Mammogram, left breast, MLO view. 52-year-old patient.
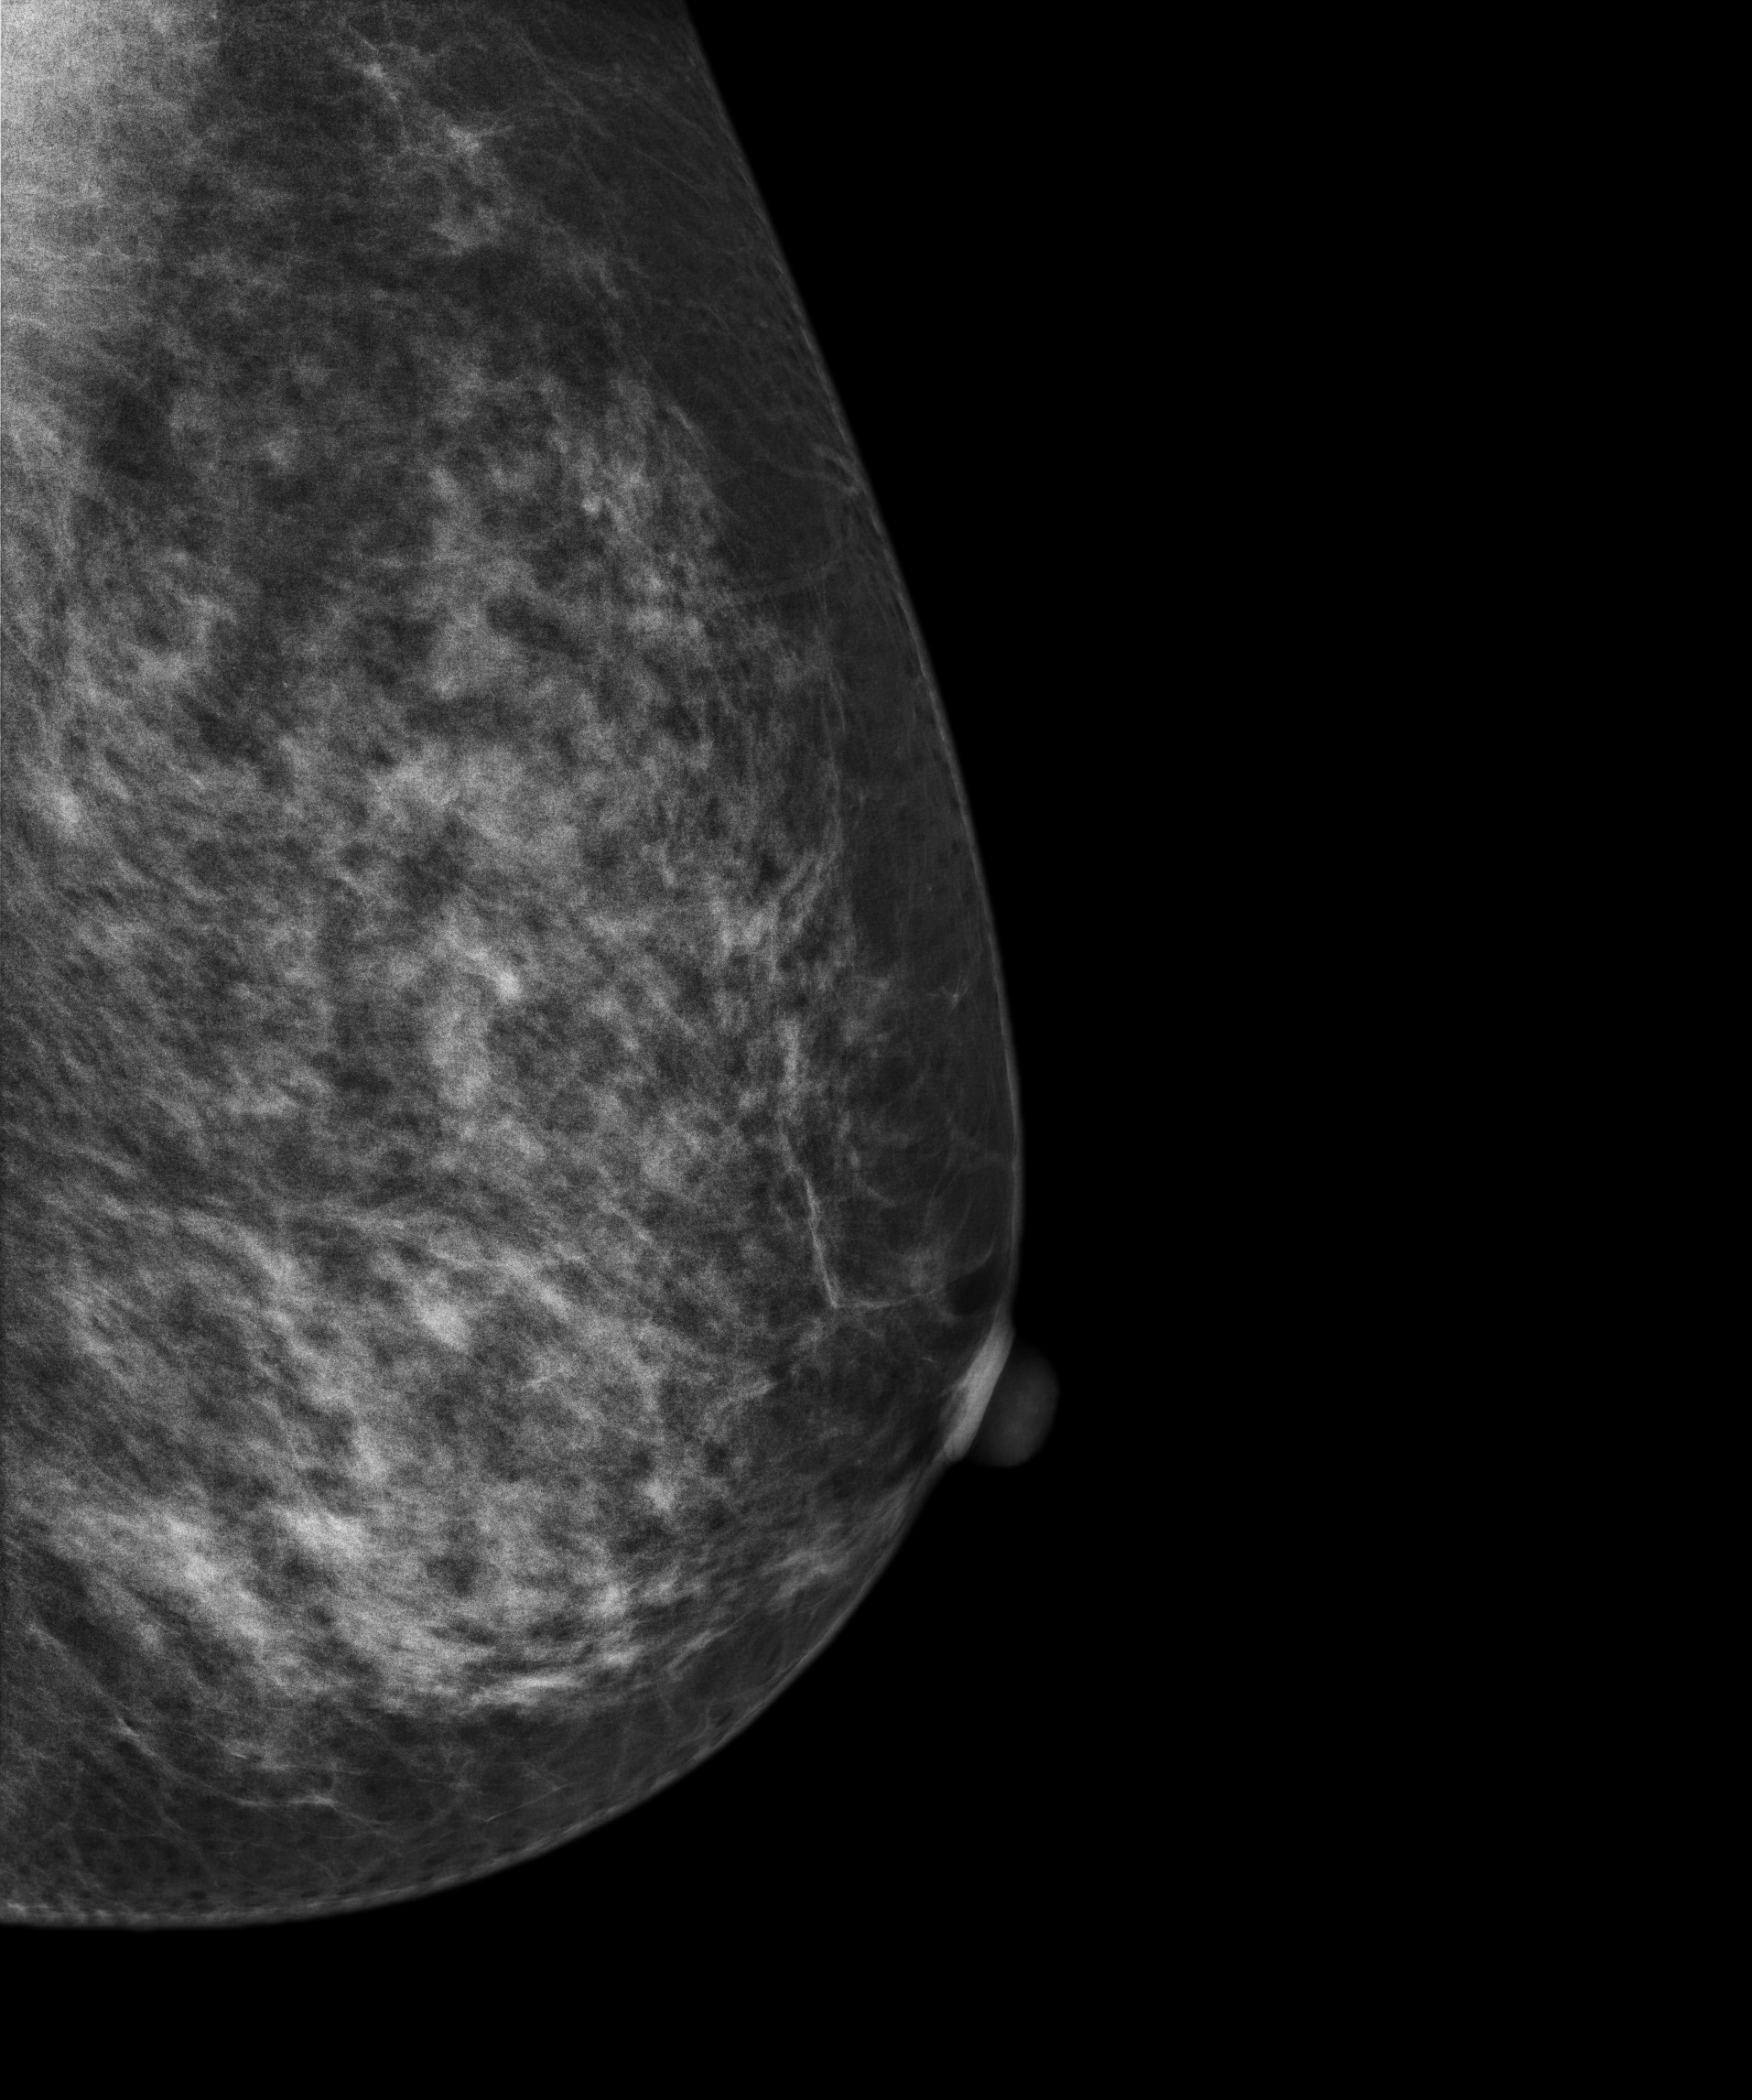
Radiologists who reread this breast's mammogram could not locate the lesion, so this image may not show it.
This breast has a mass, biopsy-proven malignant. Molecular subtype: luminal B.